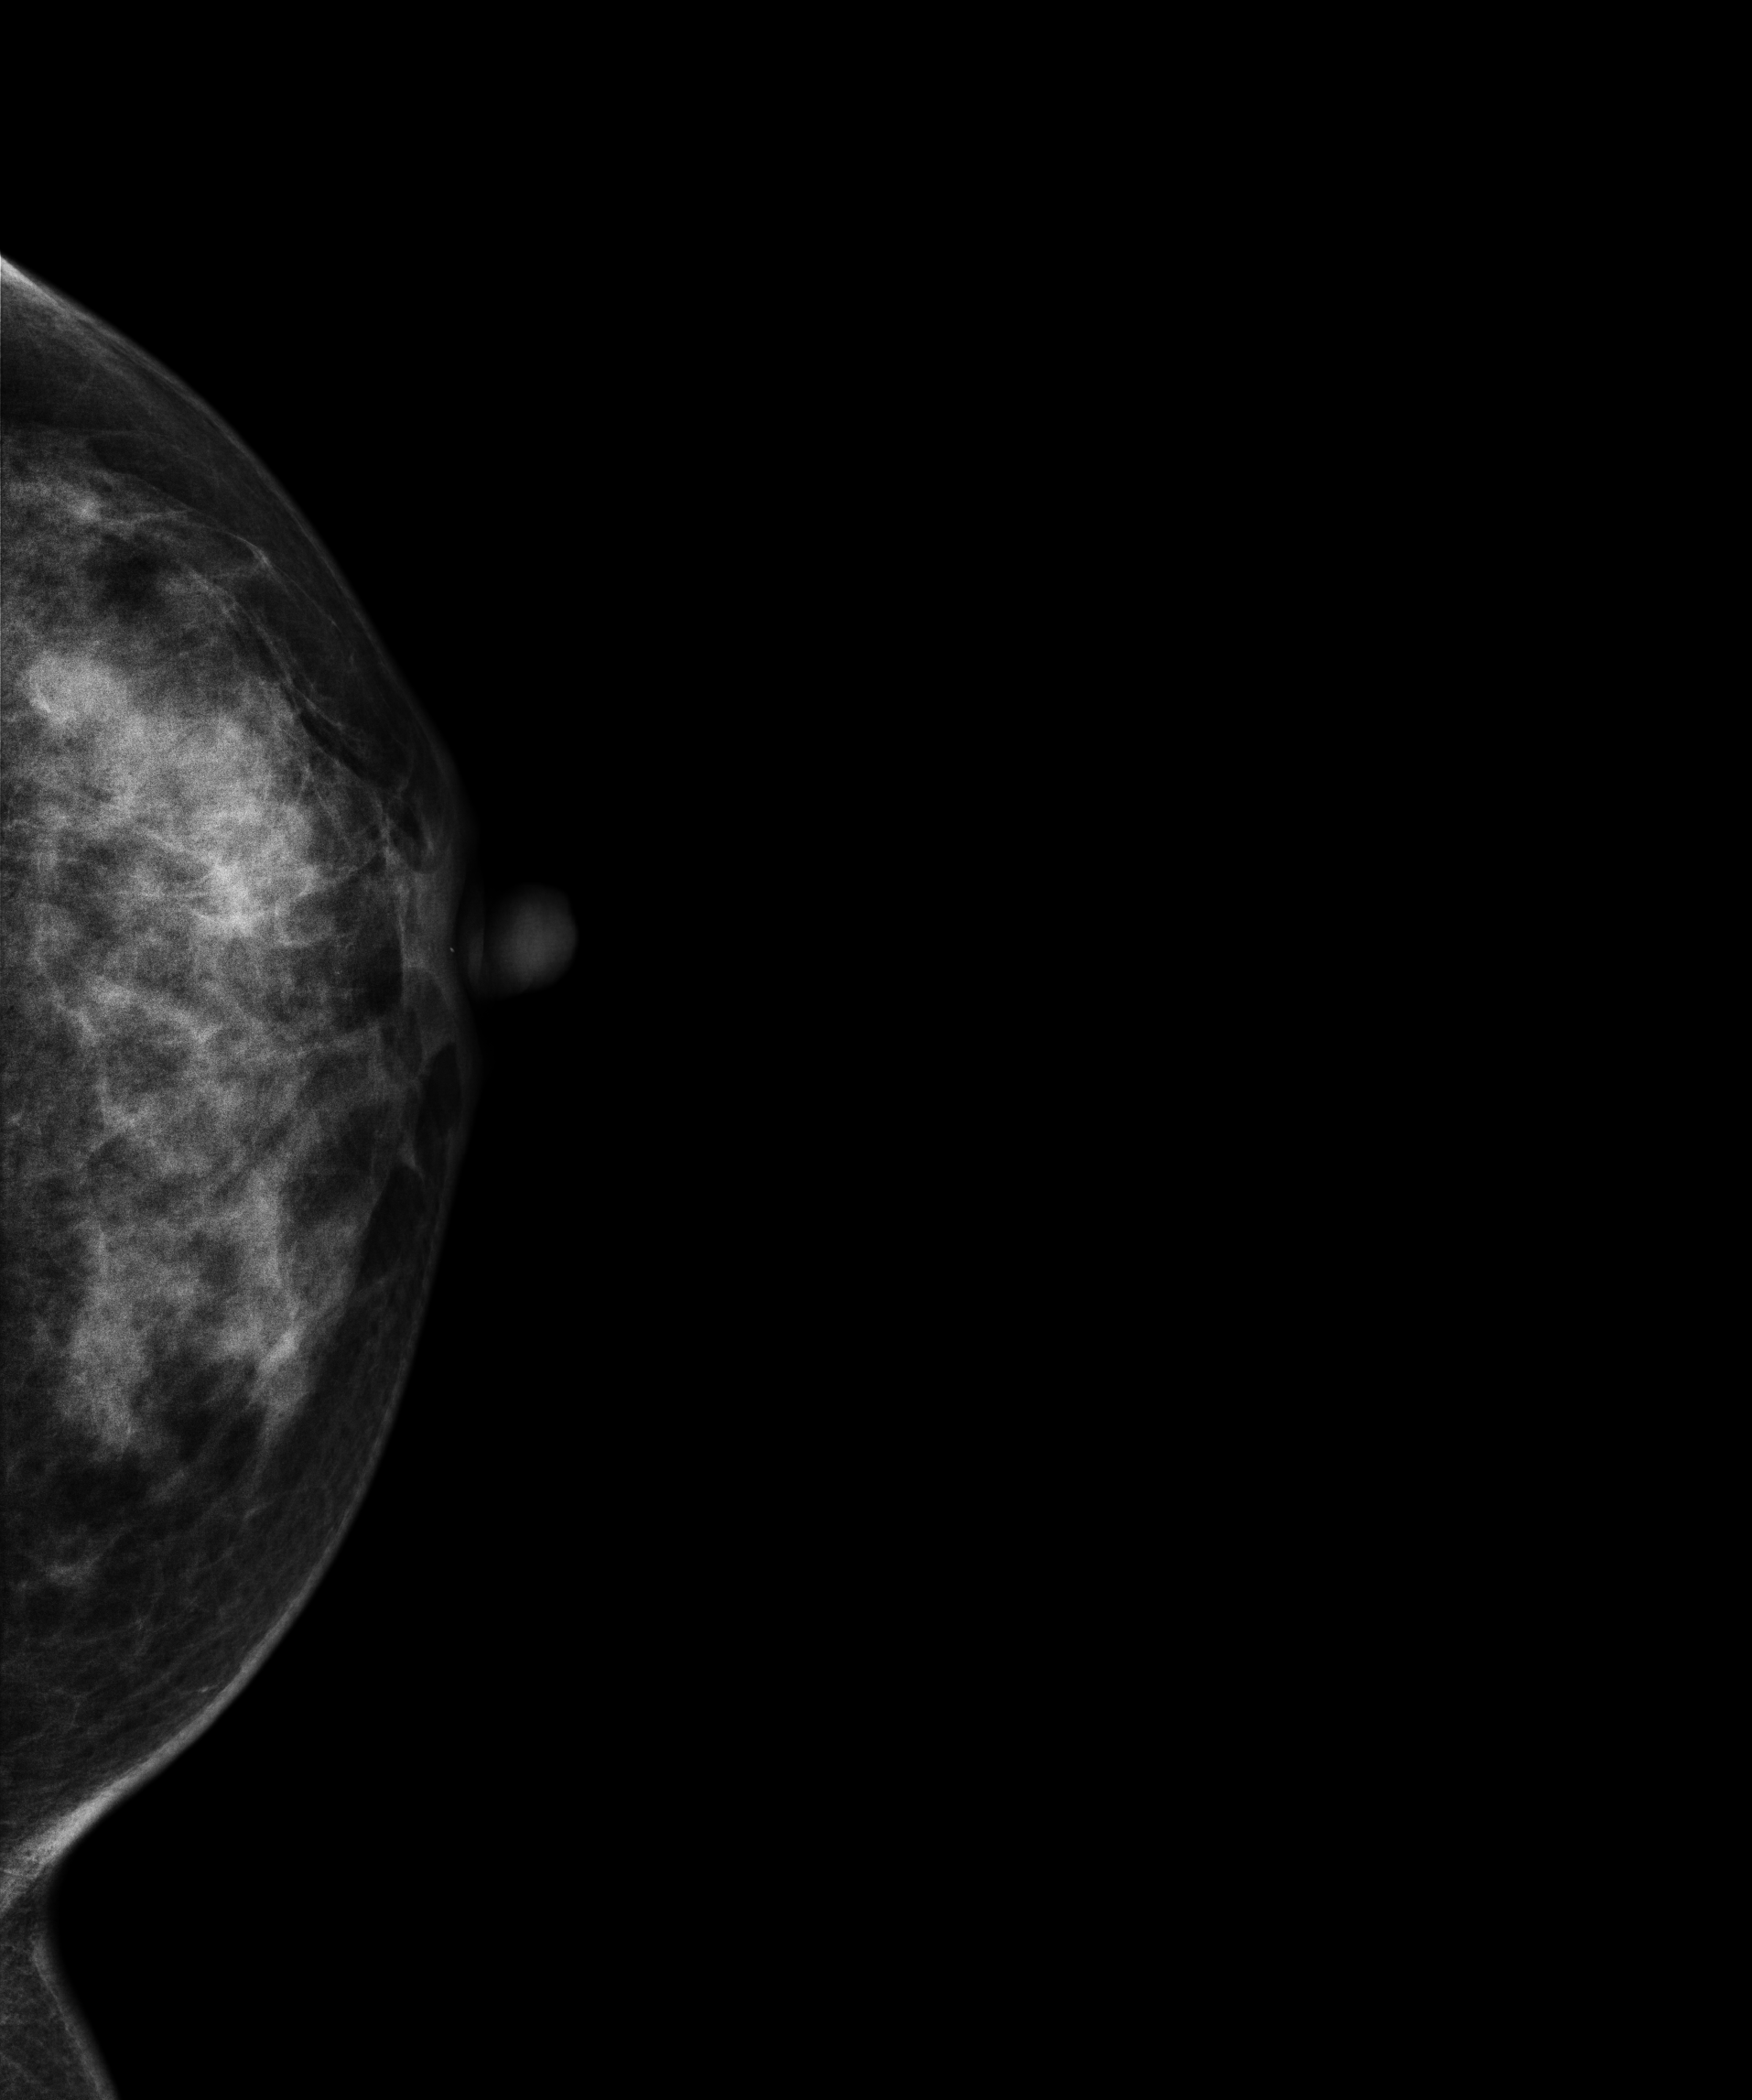
Digital mammography. Left breast, CC projection. Patient age 39.
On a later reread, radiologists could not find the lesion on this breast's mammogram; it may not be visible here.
This breast has a mass, histologically confirmed malignant.